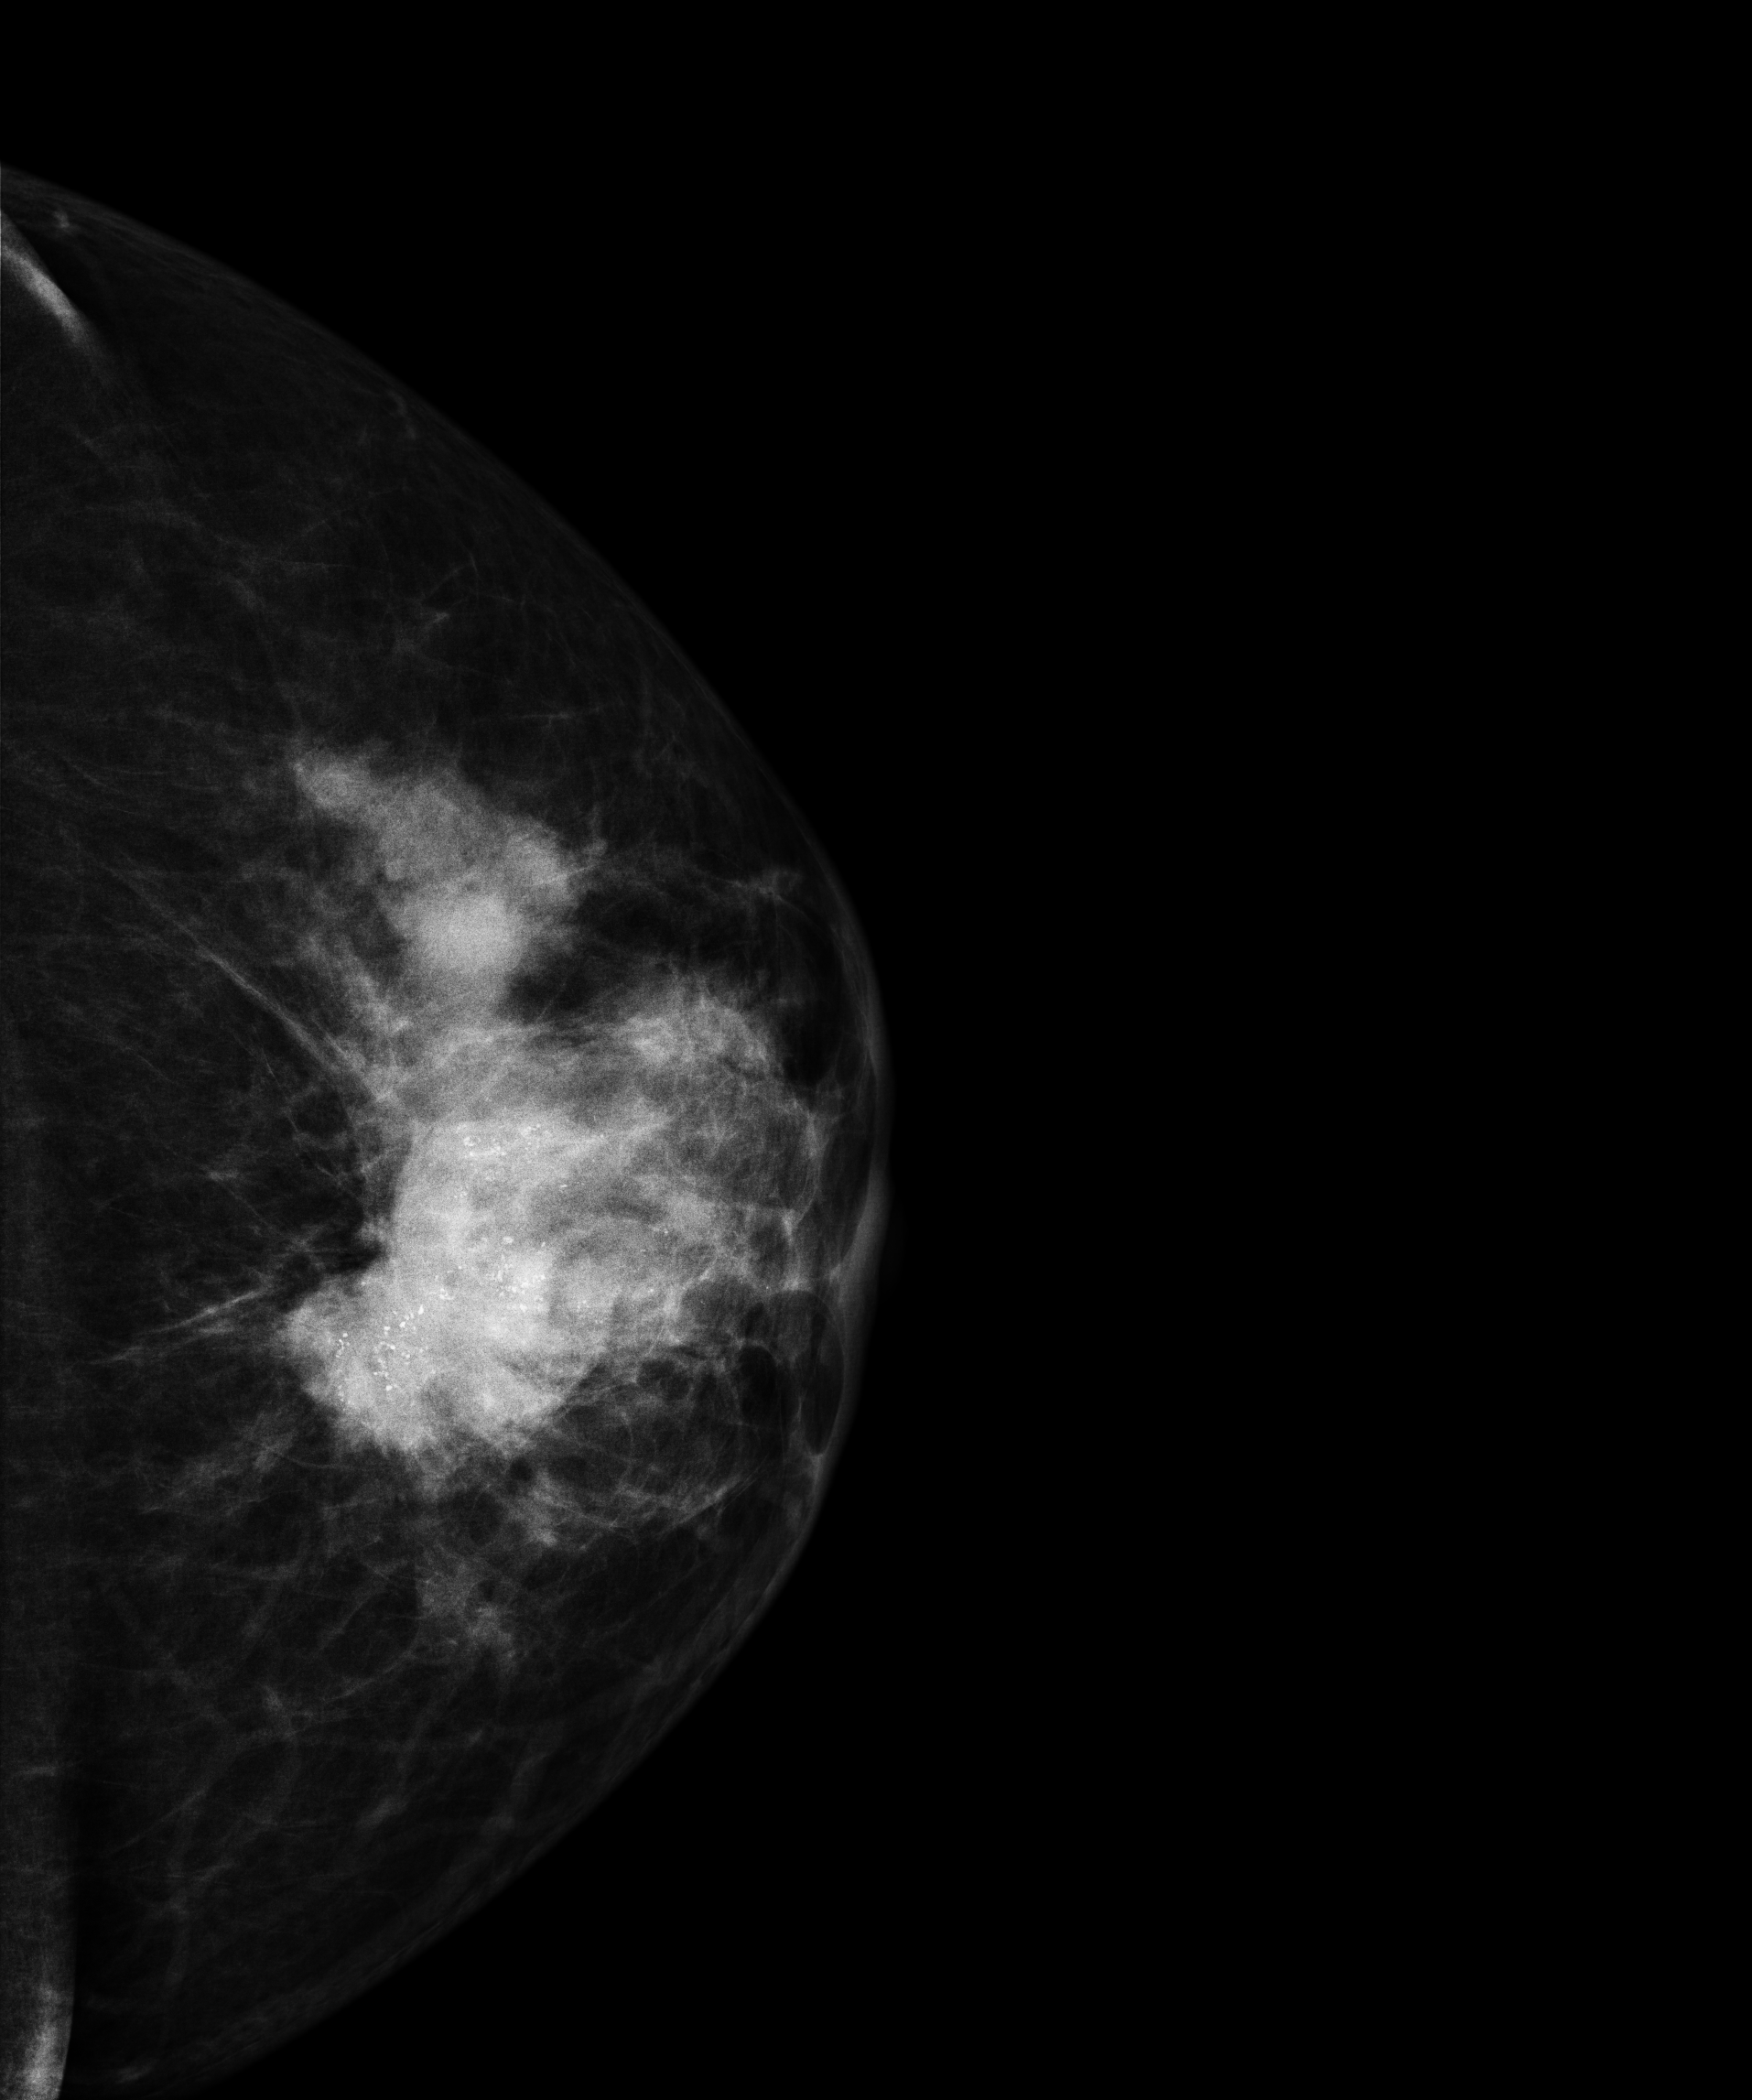
Left-breast mammogram, CC. 50 y/o patient.
This breast has a mass and calcifications, biopsy-proven malignant. Molecular subtype: luminal B.